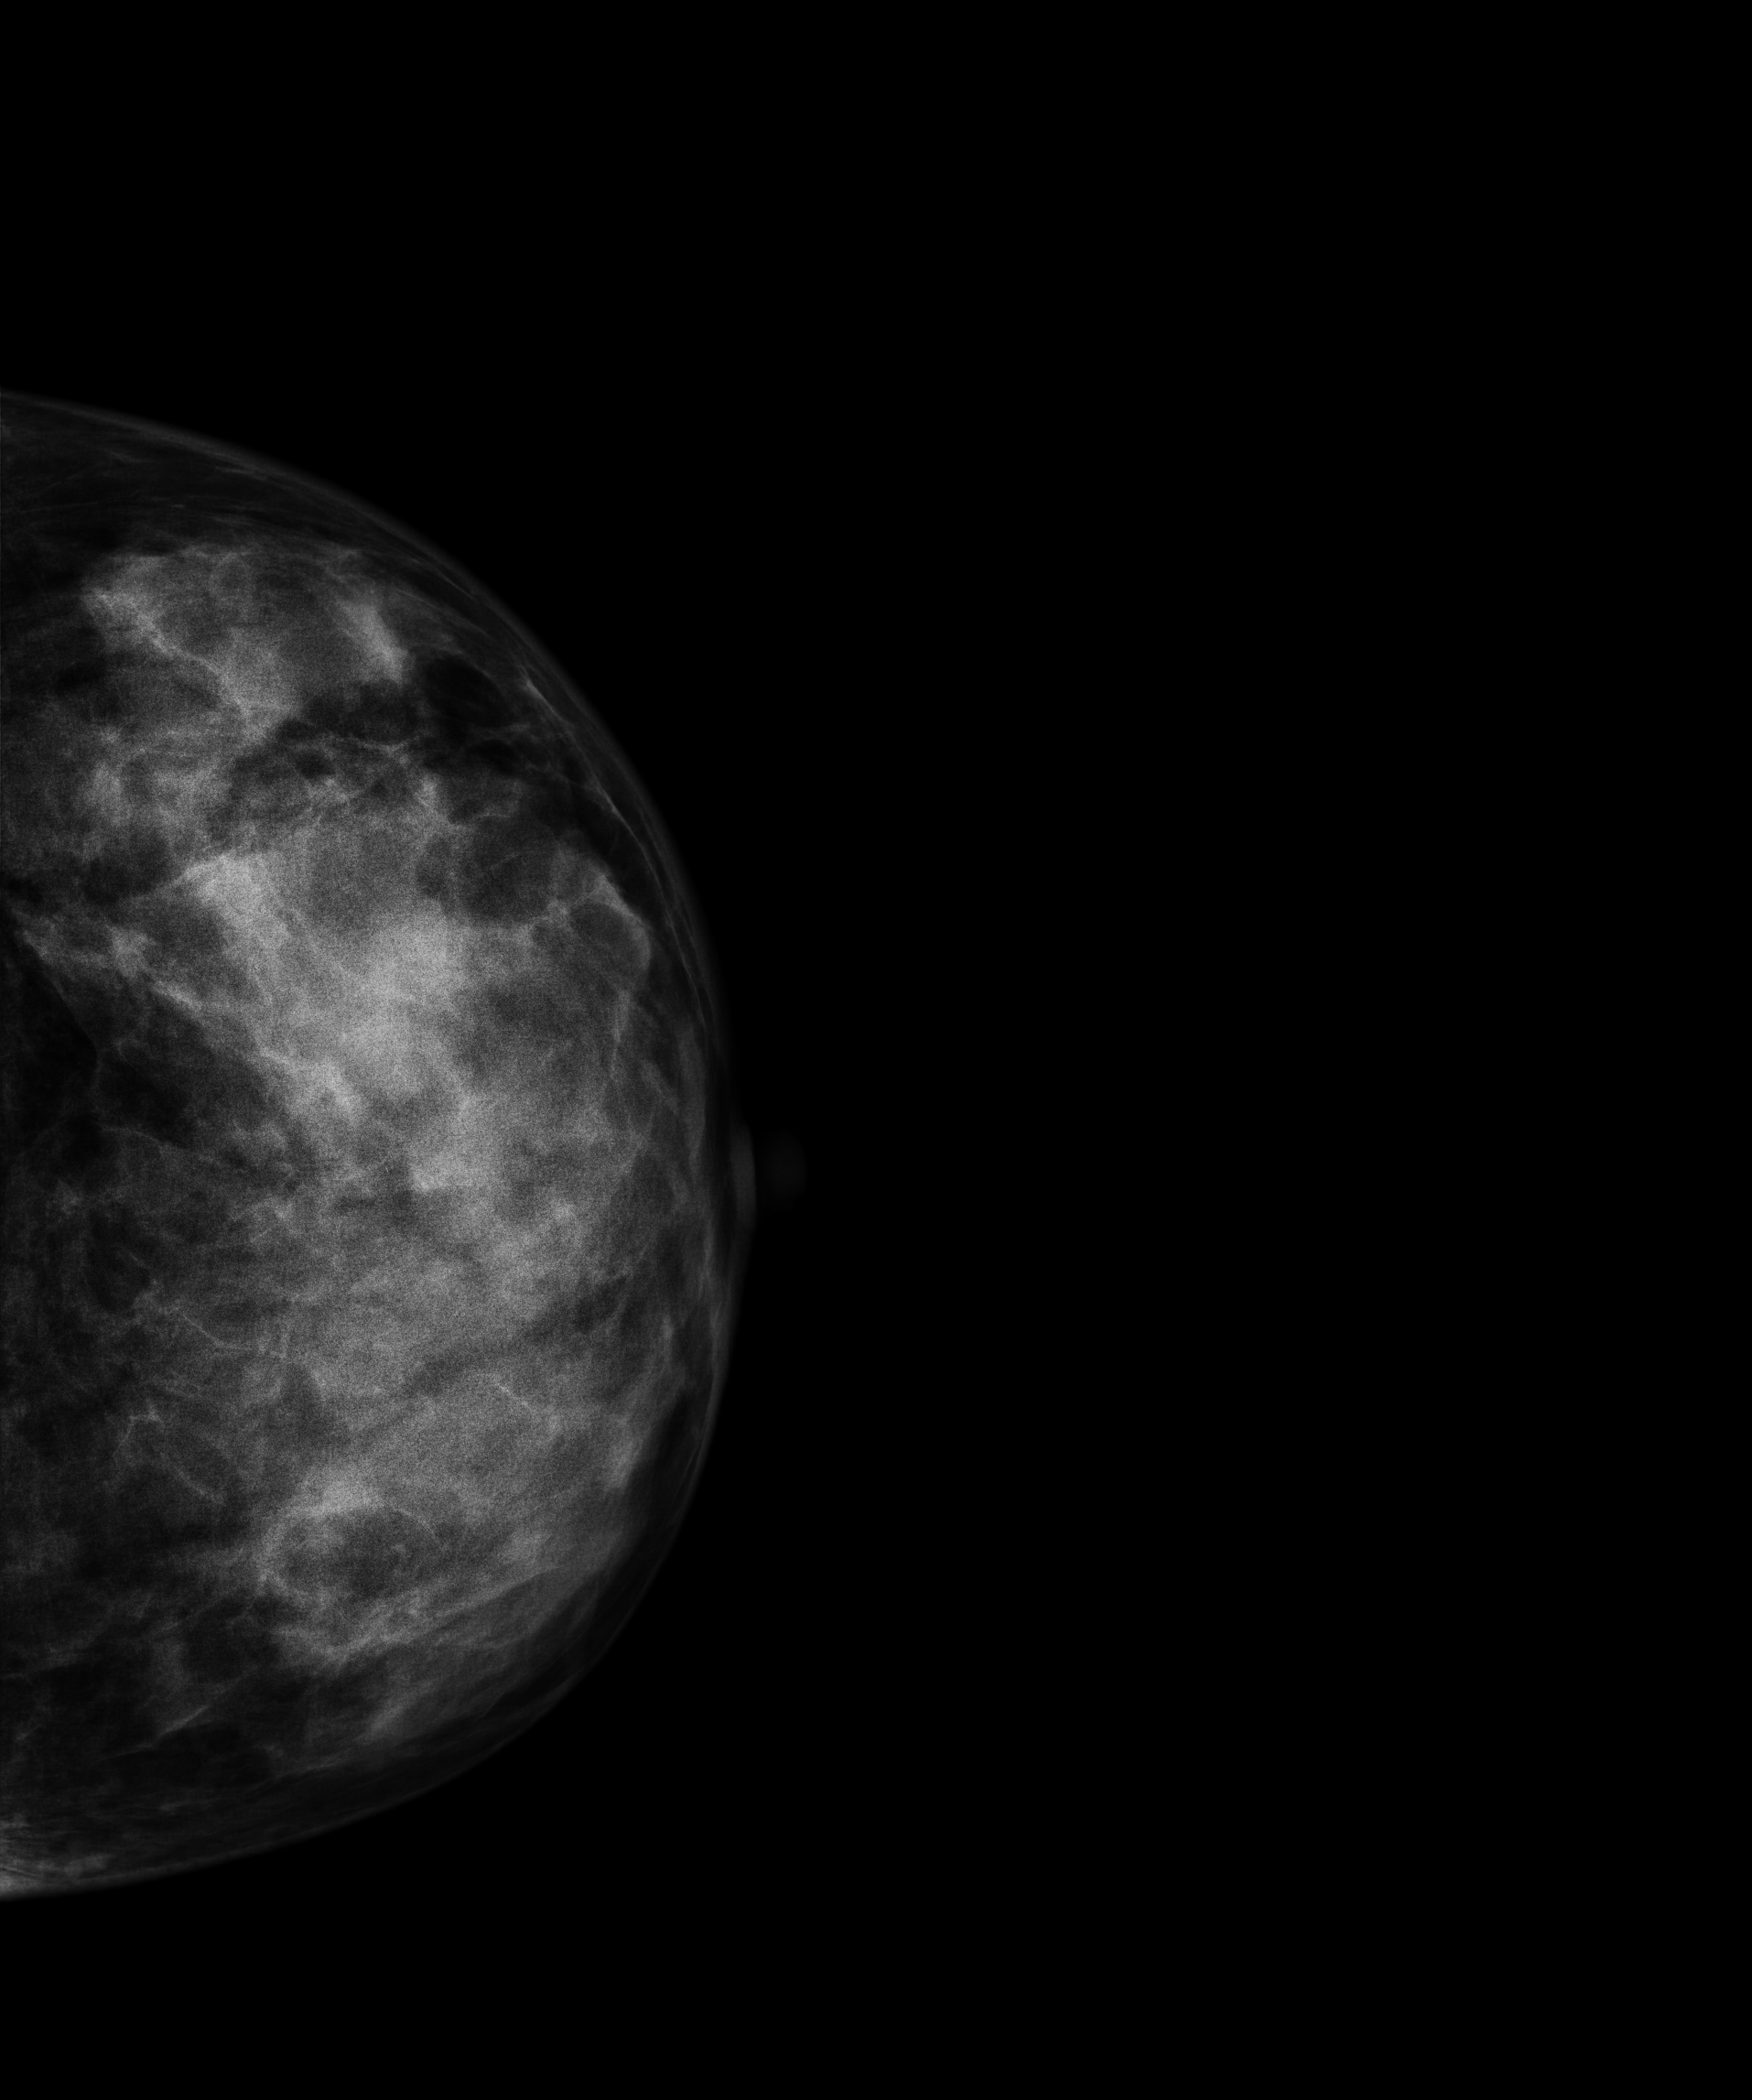
Mammogram — left cranio-caudal. 49-year-old patient.
This breast has a mass, biopsy-proven malignant. Molecular subtype: luminal B.